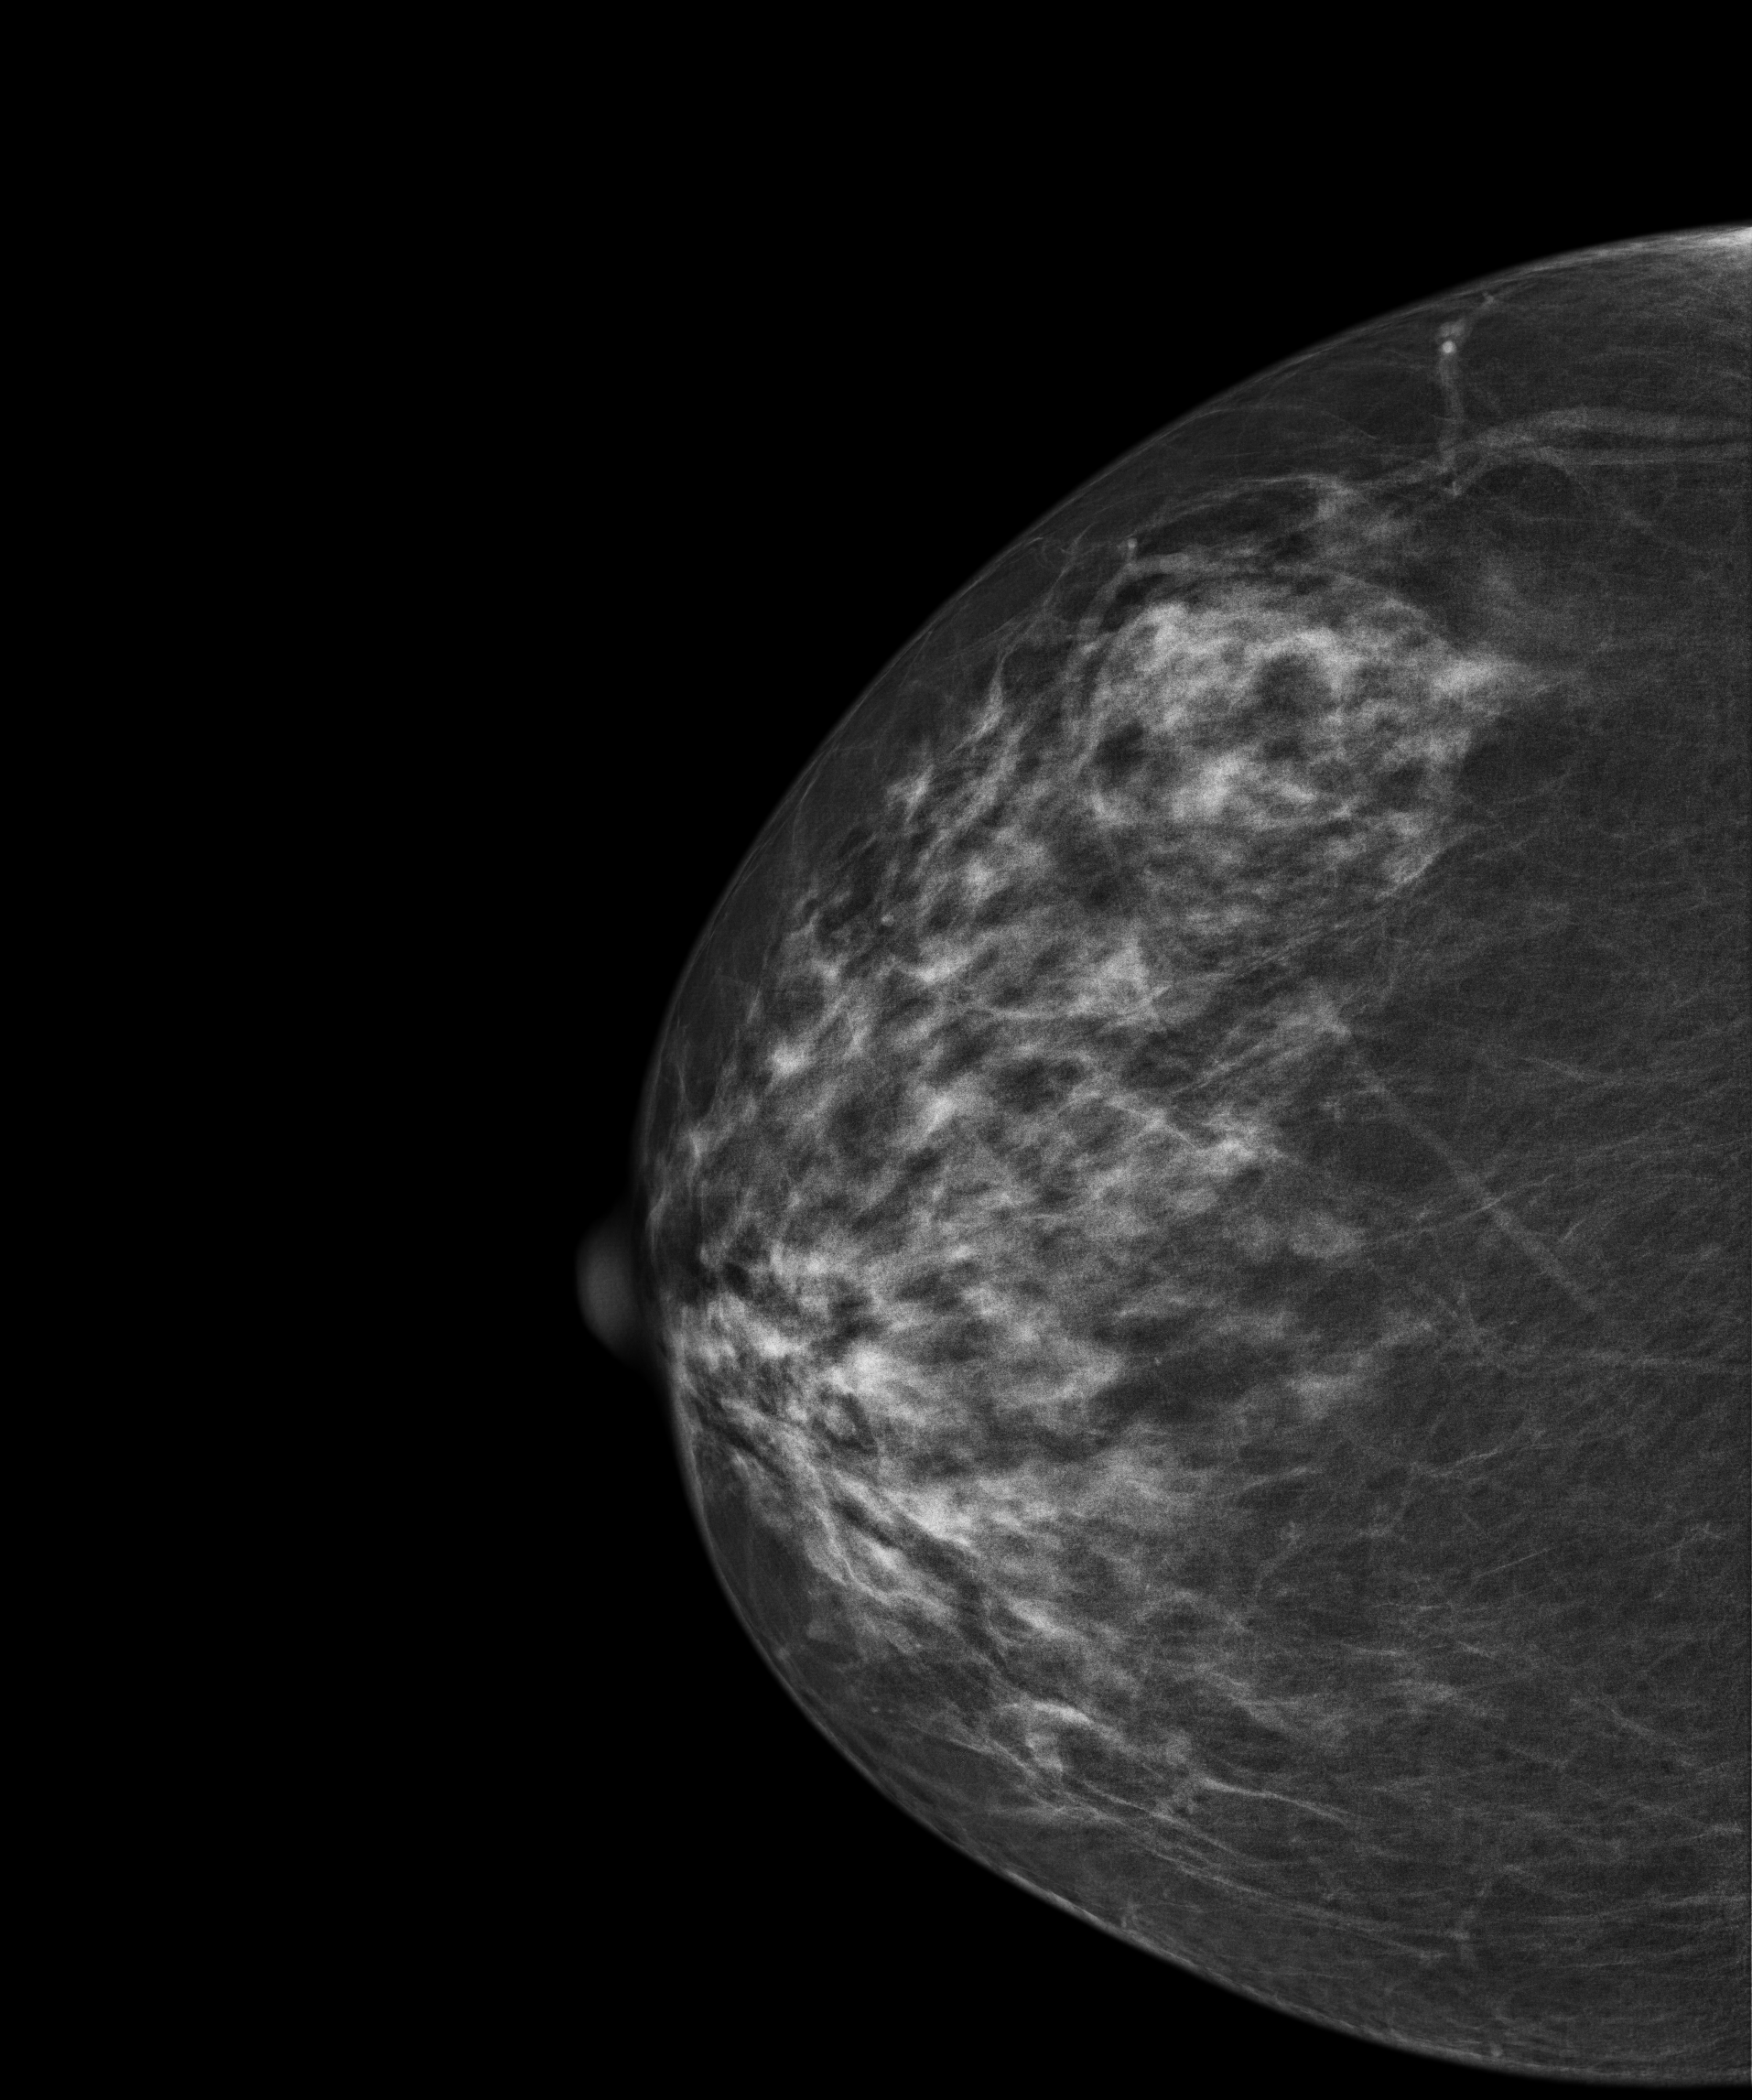
Digital mammography. Right breast, cranio-caudal projection. 57-year-old patient.
Contralateral breast — no documented abnormality on this side.